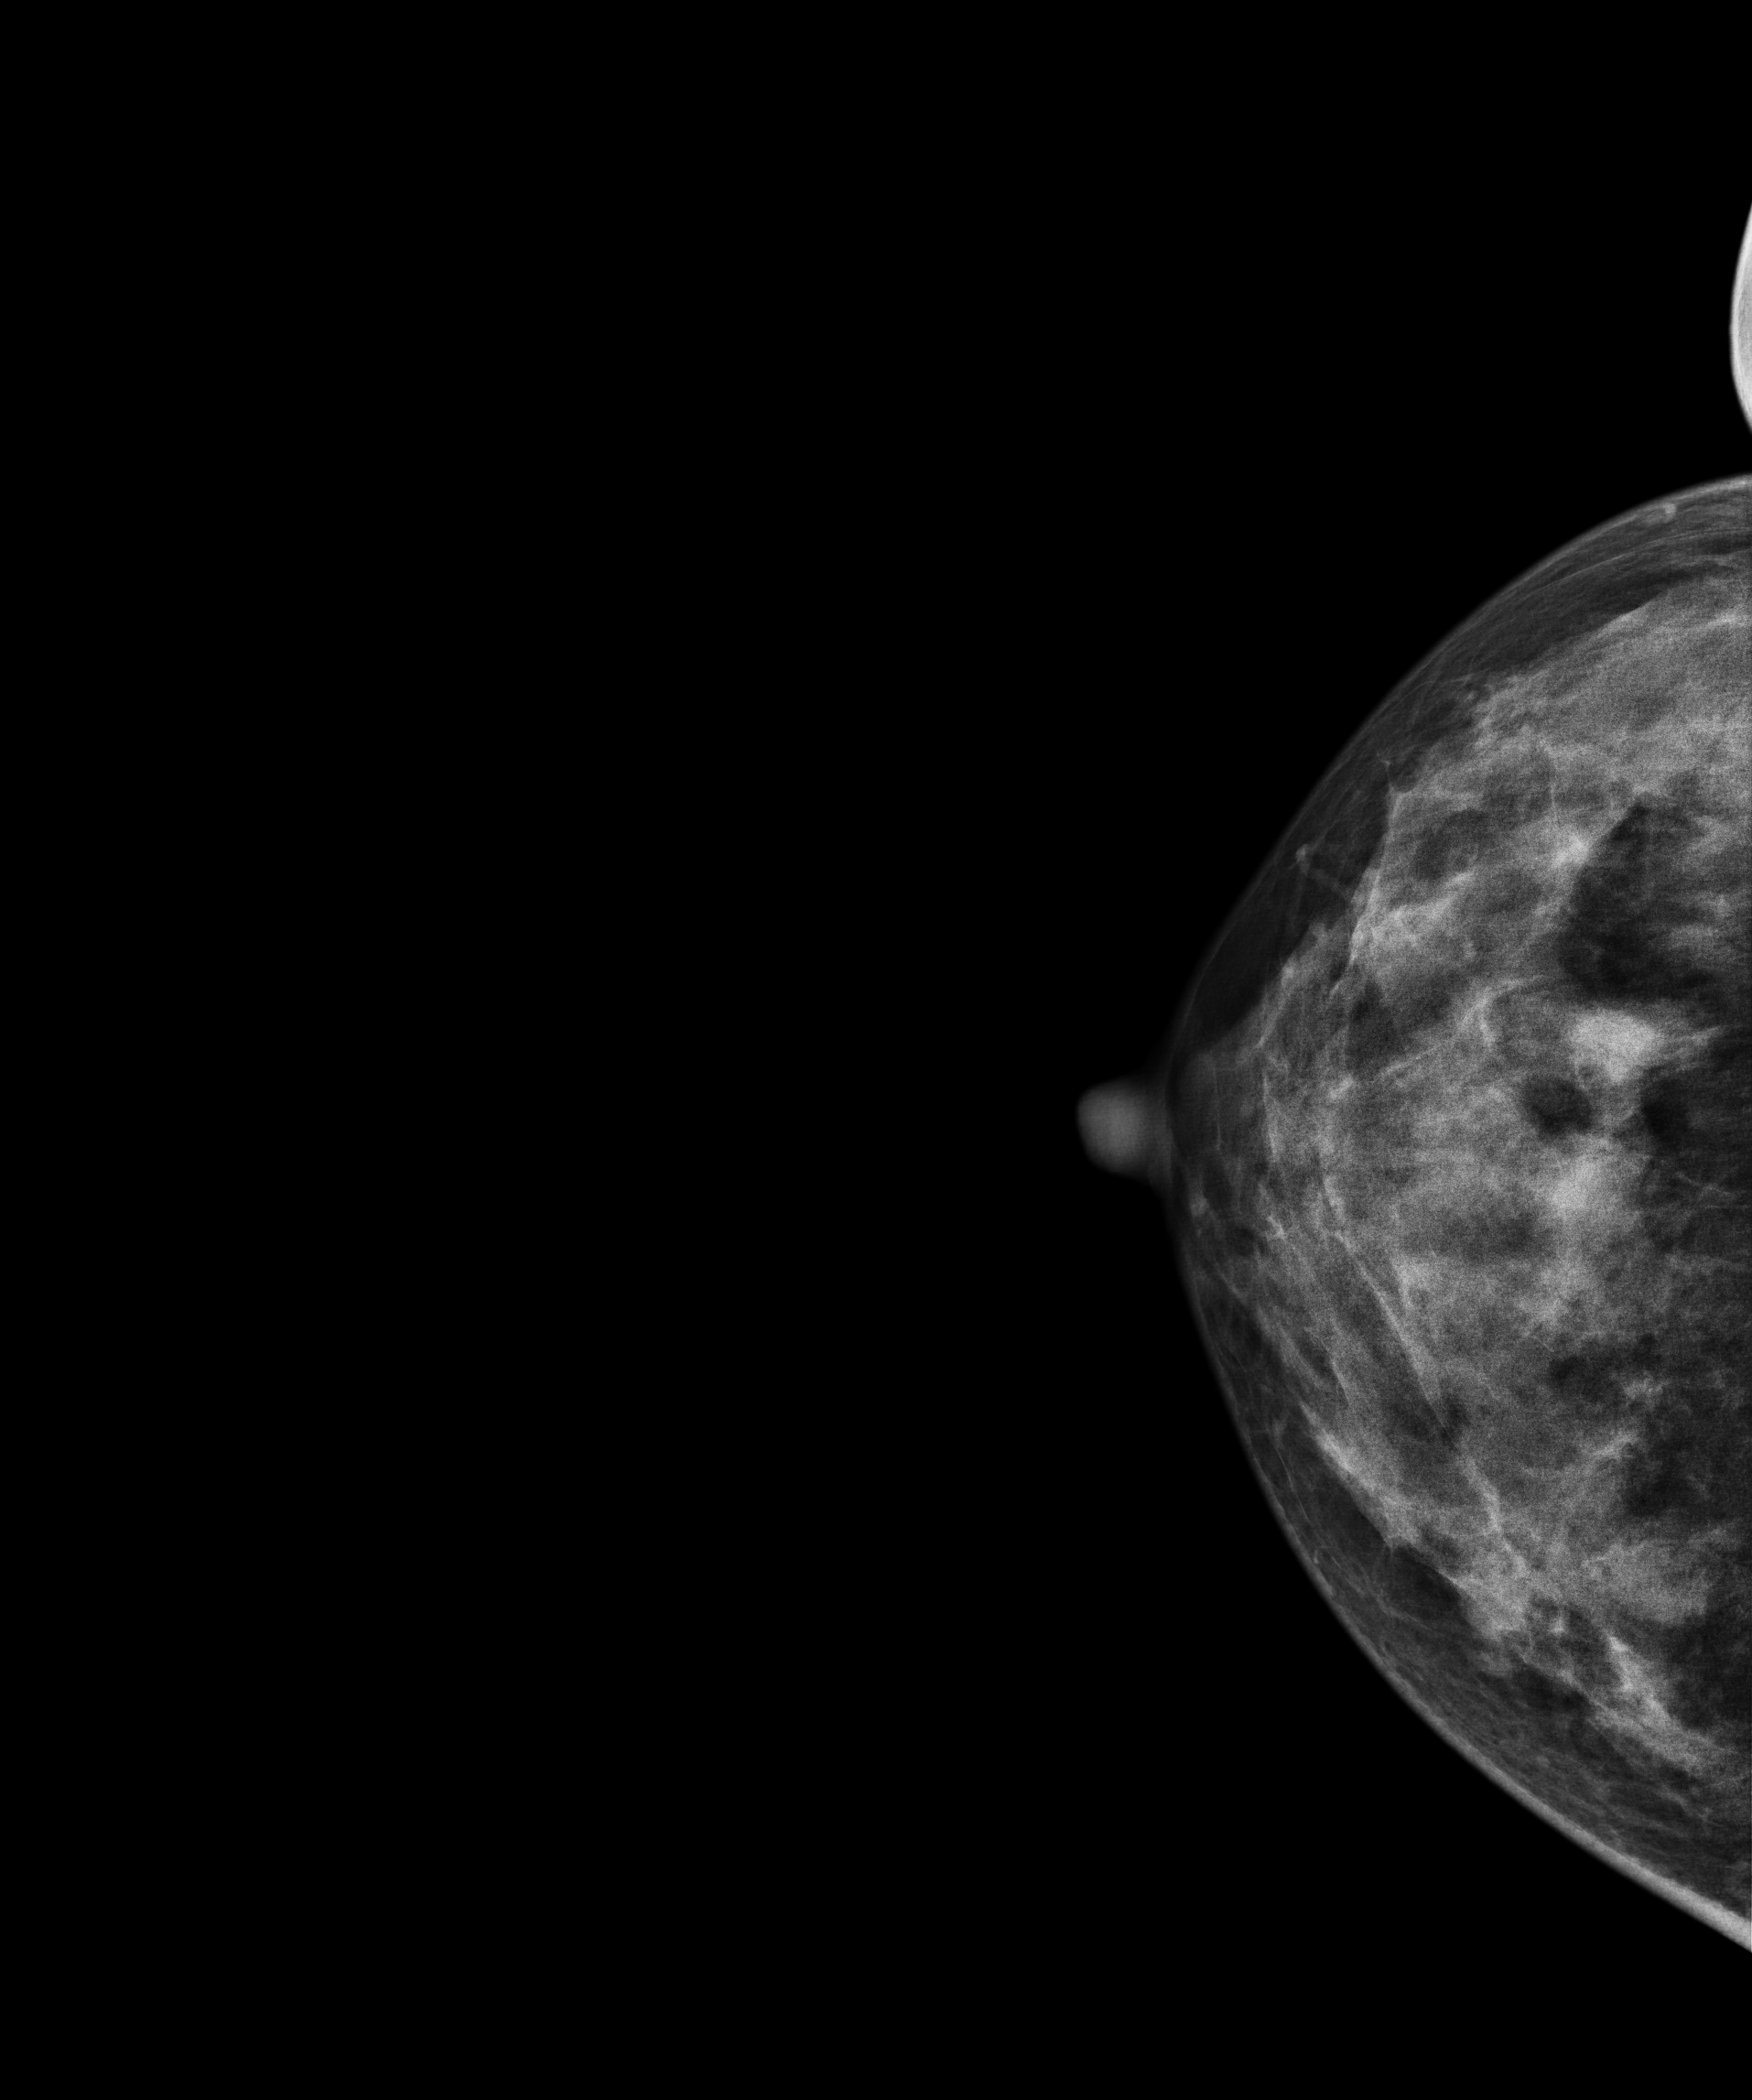
Mammogram — right CC. 40 y/o patient.
Contralateral breast — no documented abnormality on this side.